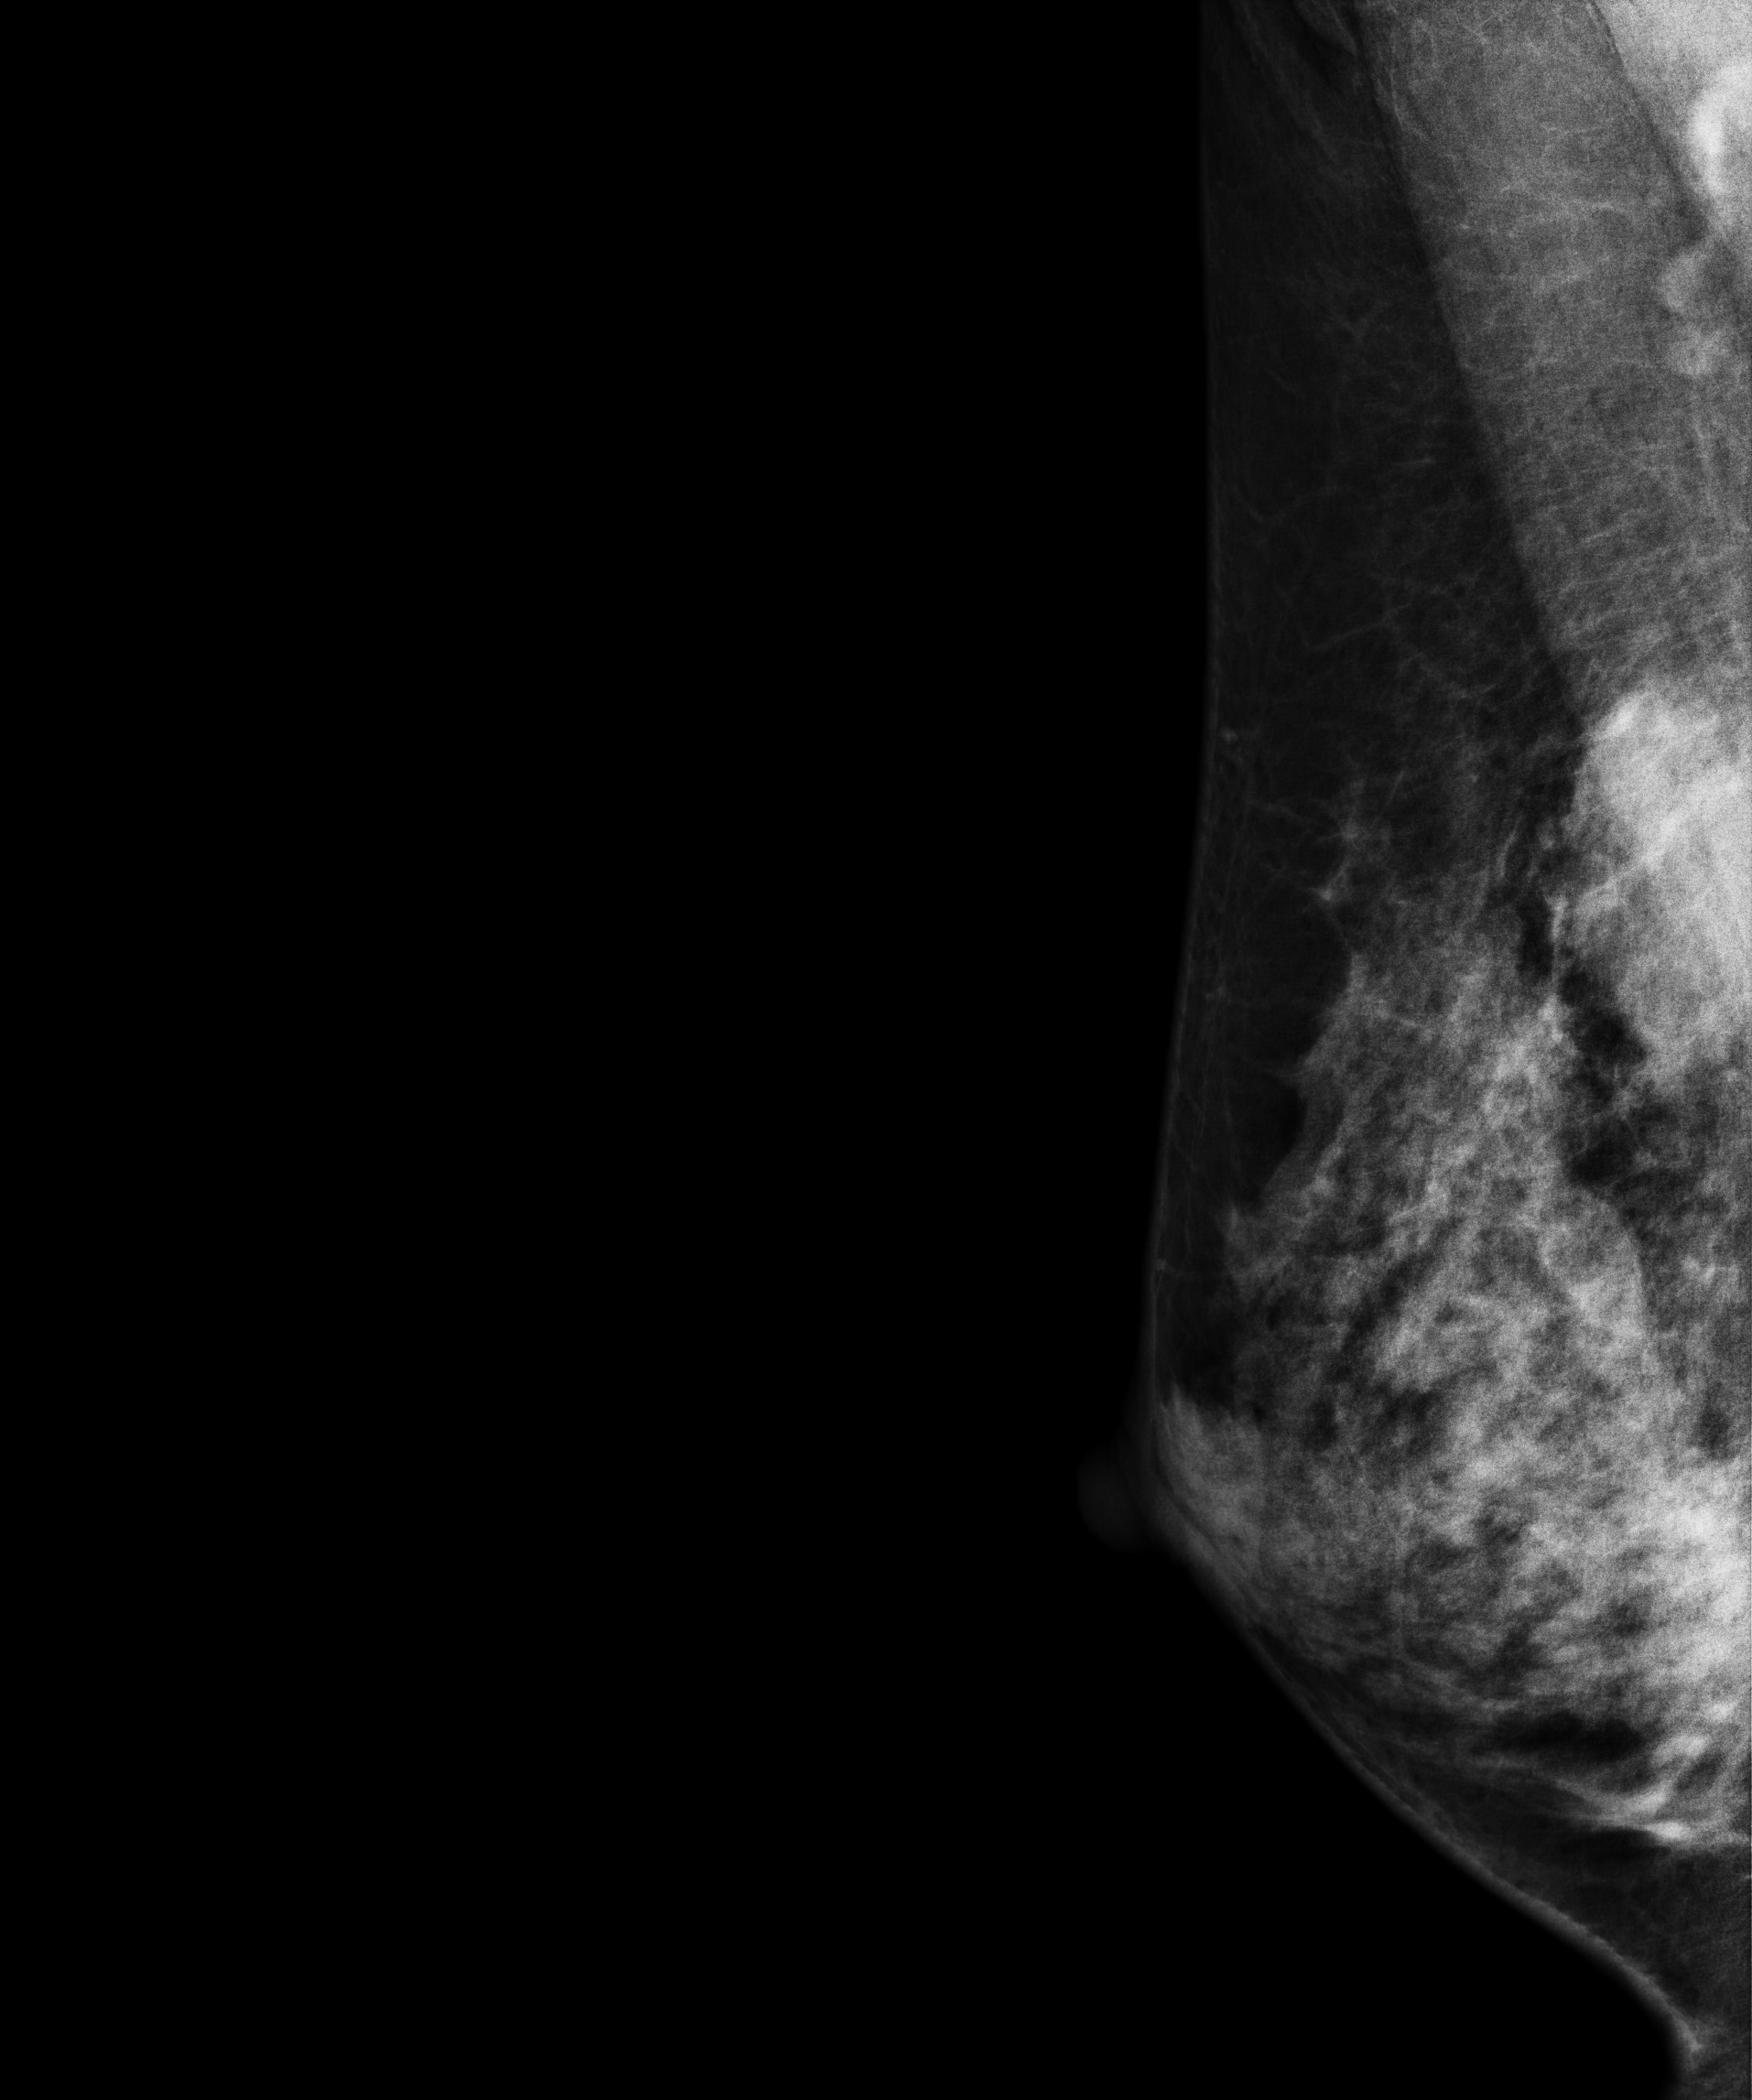
Right-breast mammogram, MLO. 39-year-old patient.
This breast has a mass, histologically confirmed malignant.